Mammogram — right CC. 38-year-old patient.
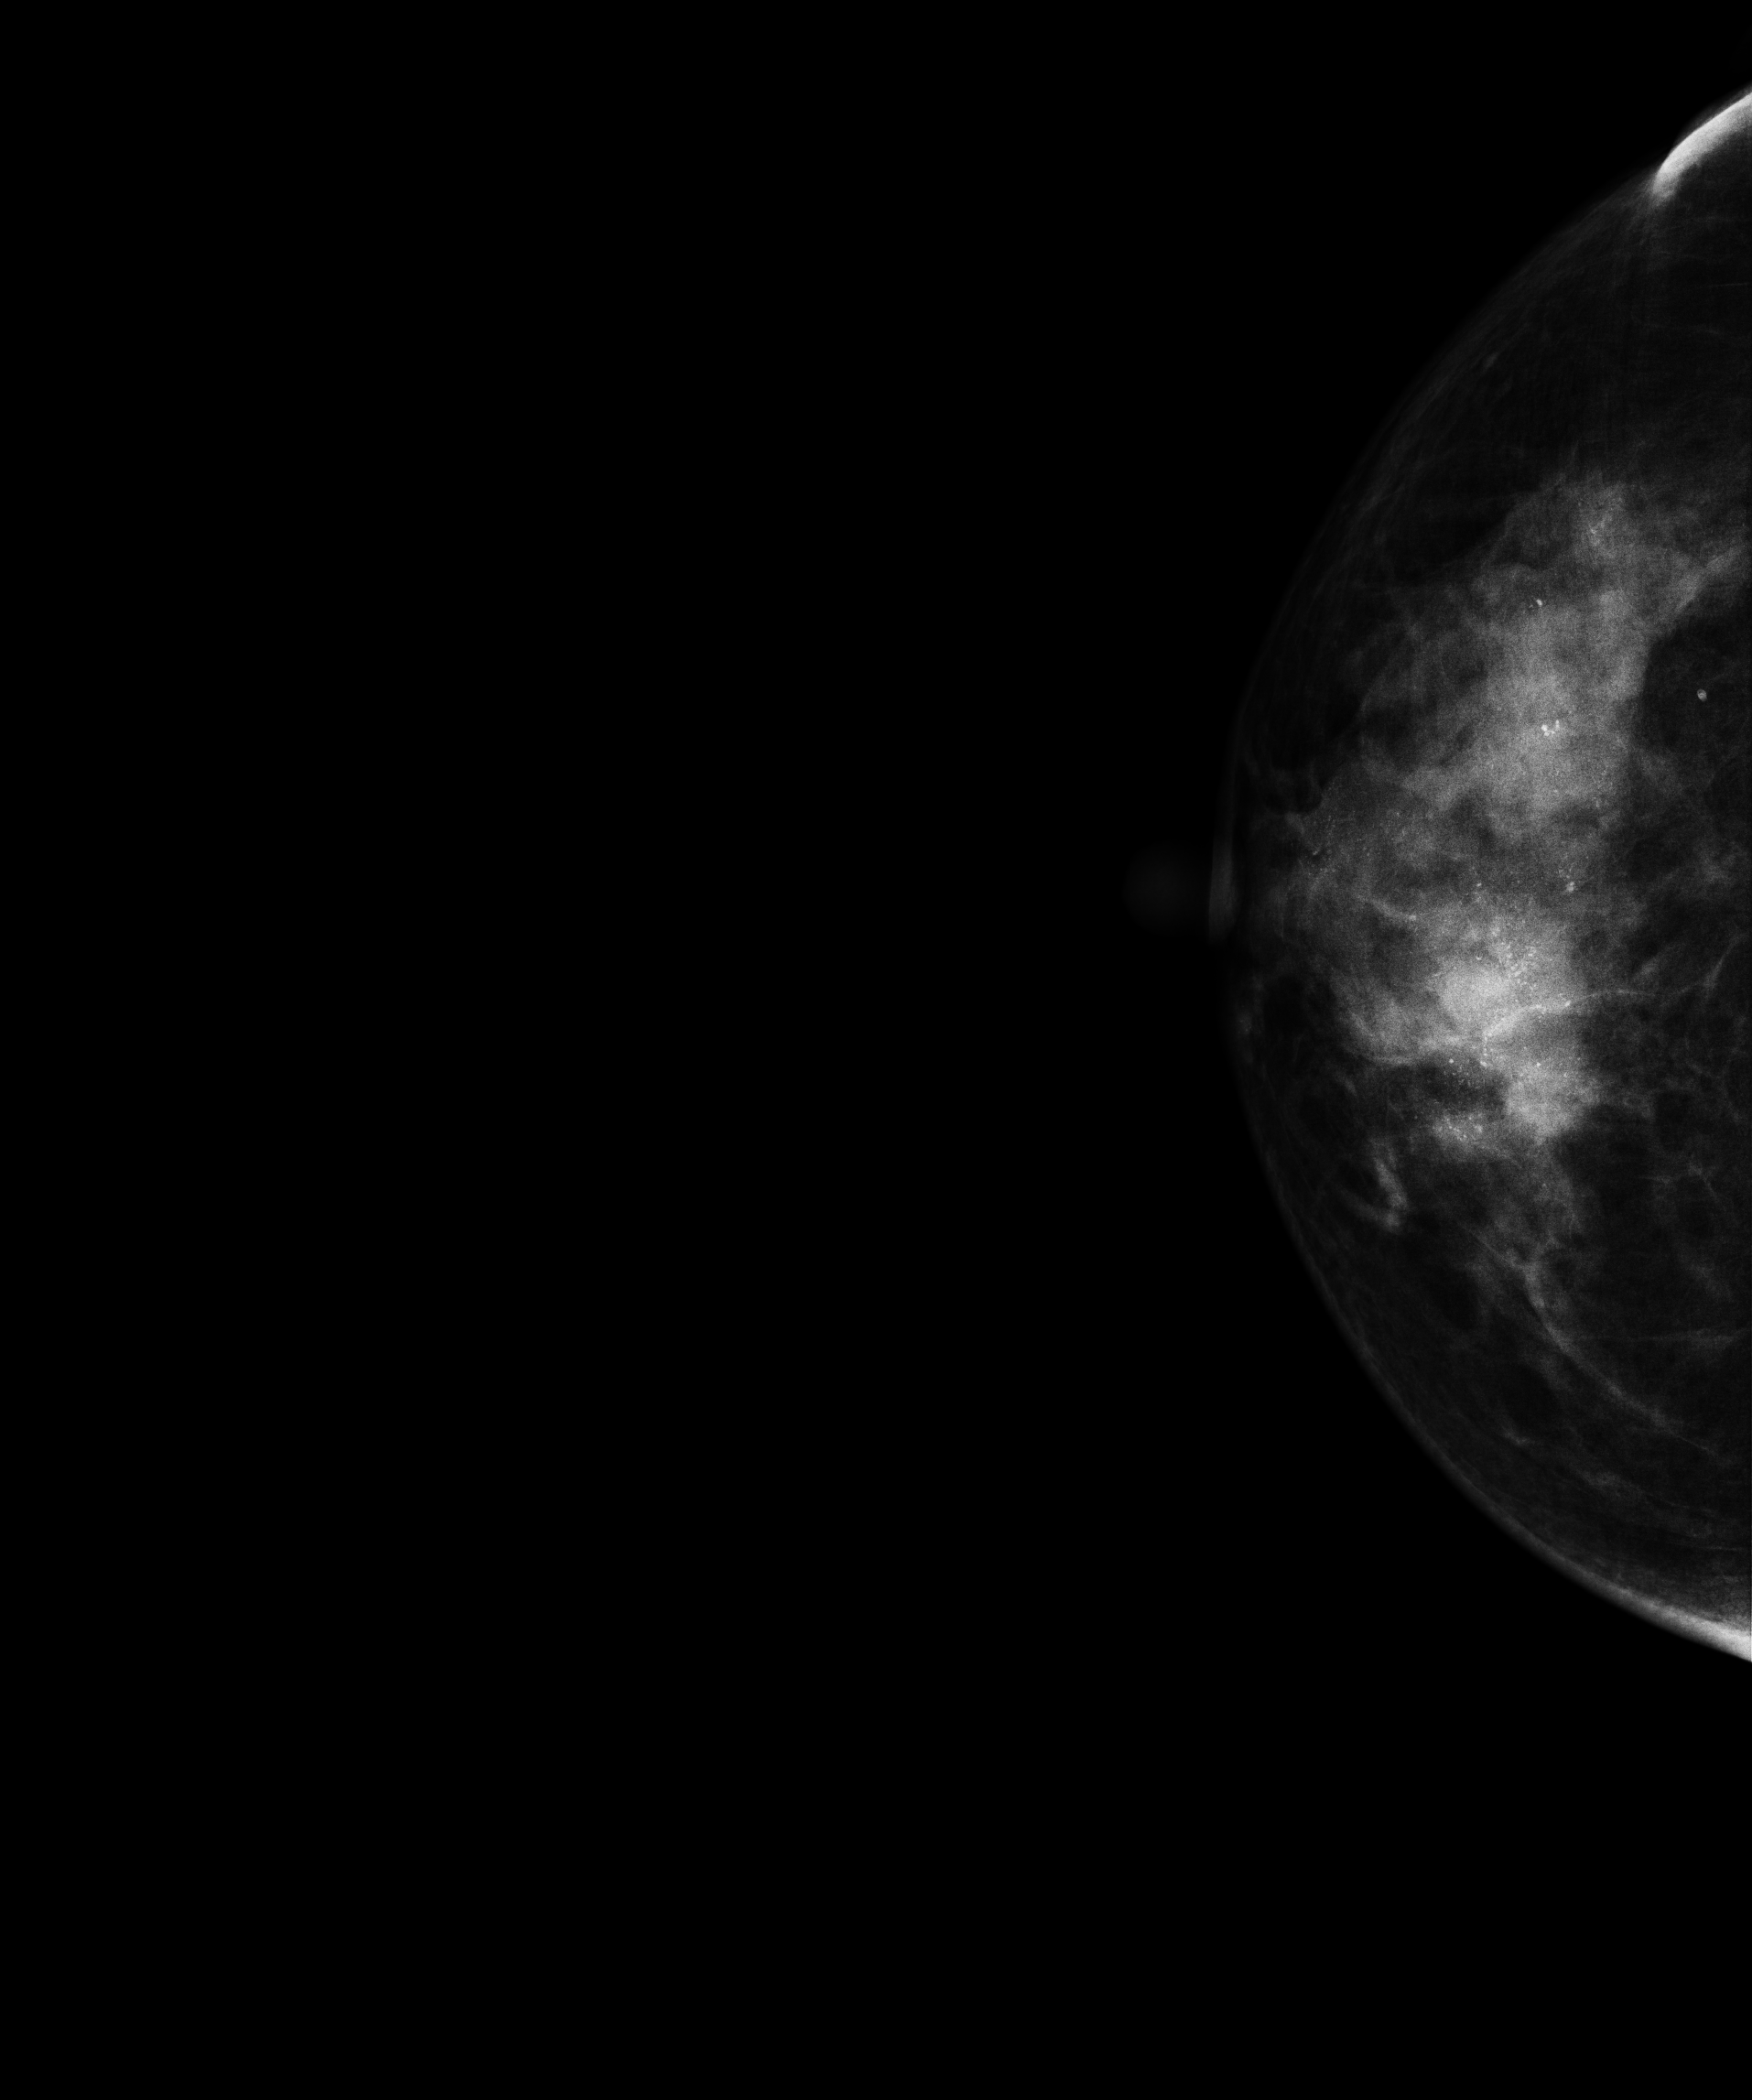
This breast has a mass and calcifications, histologically confirmed malignant.